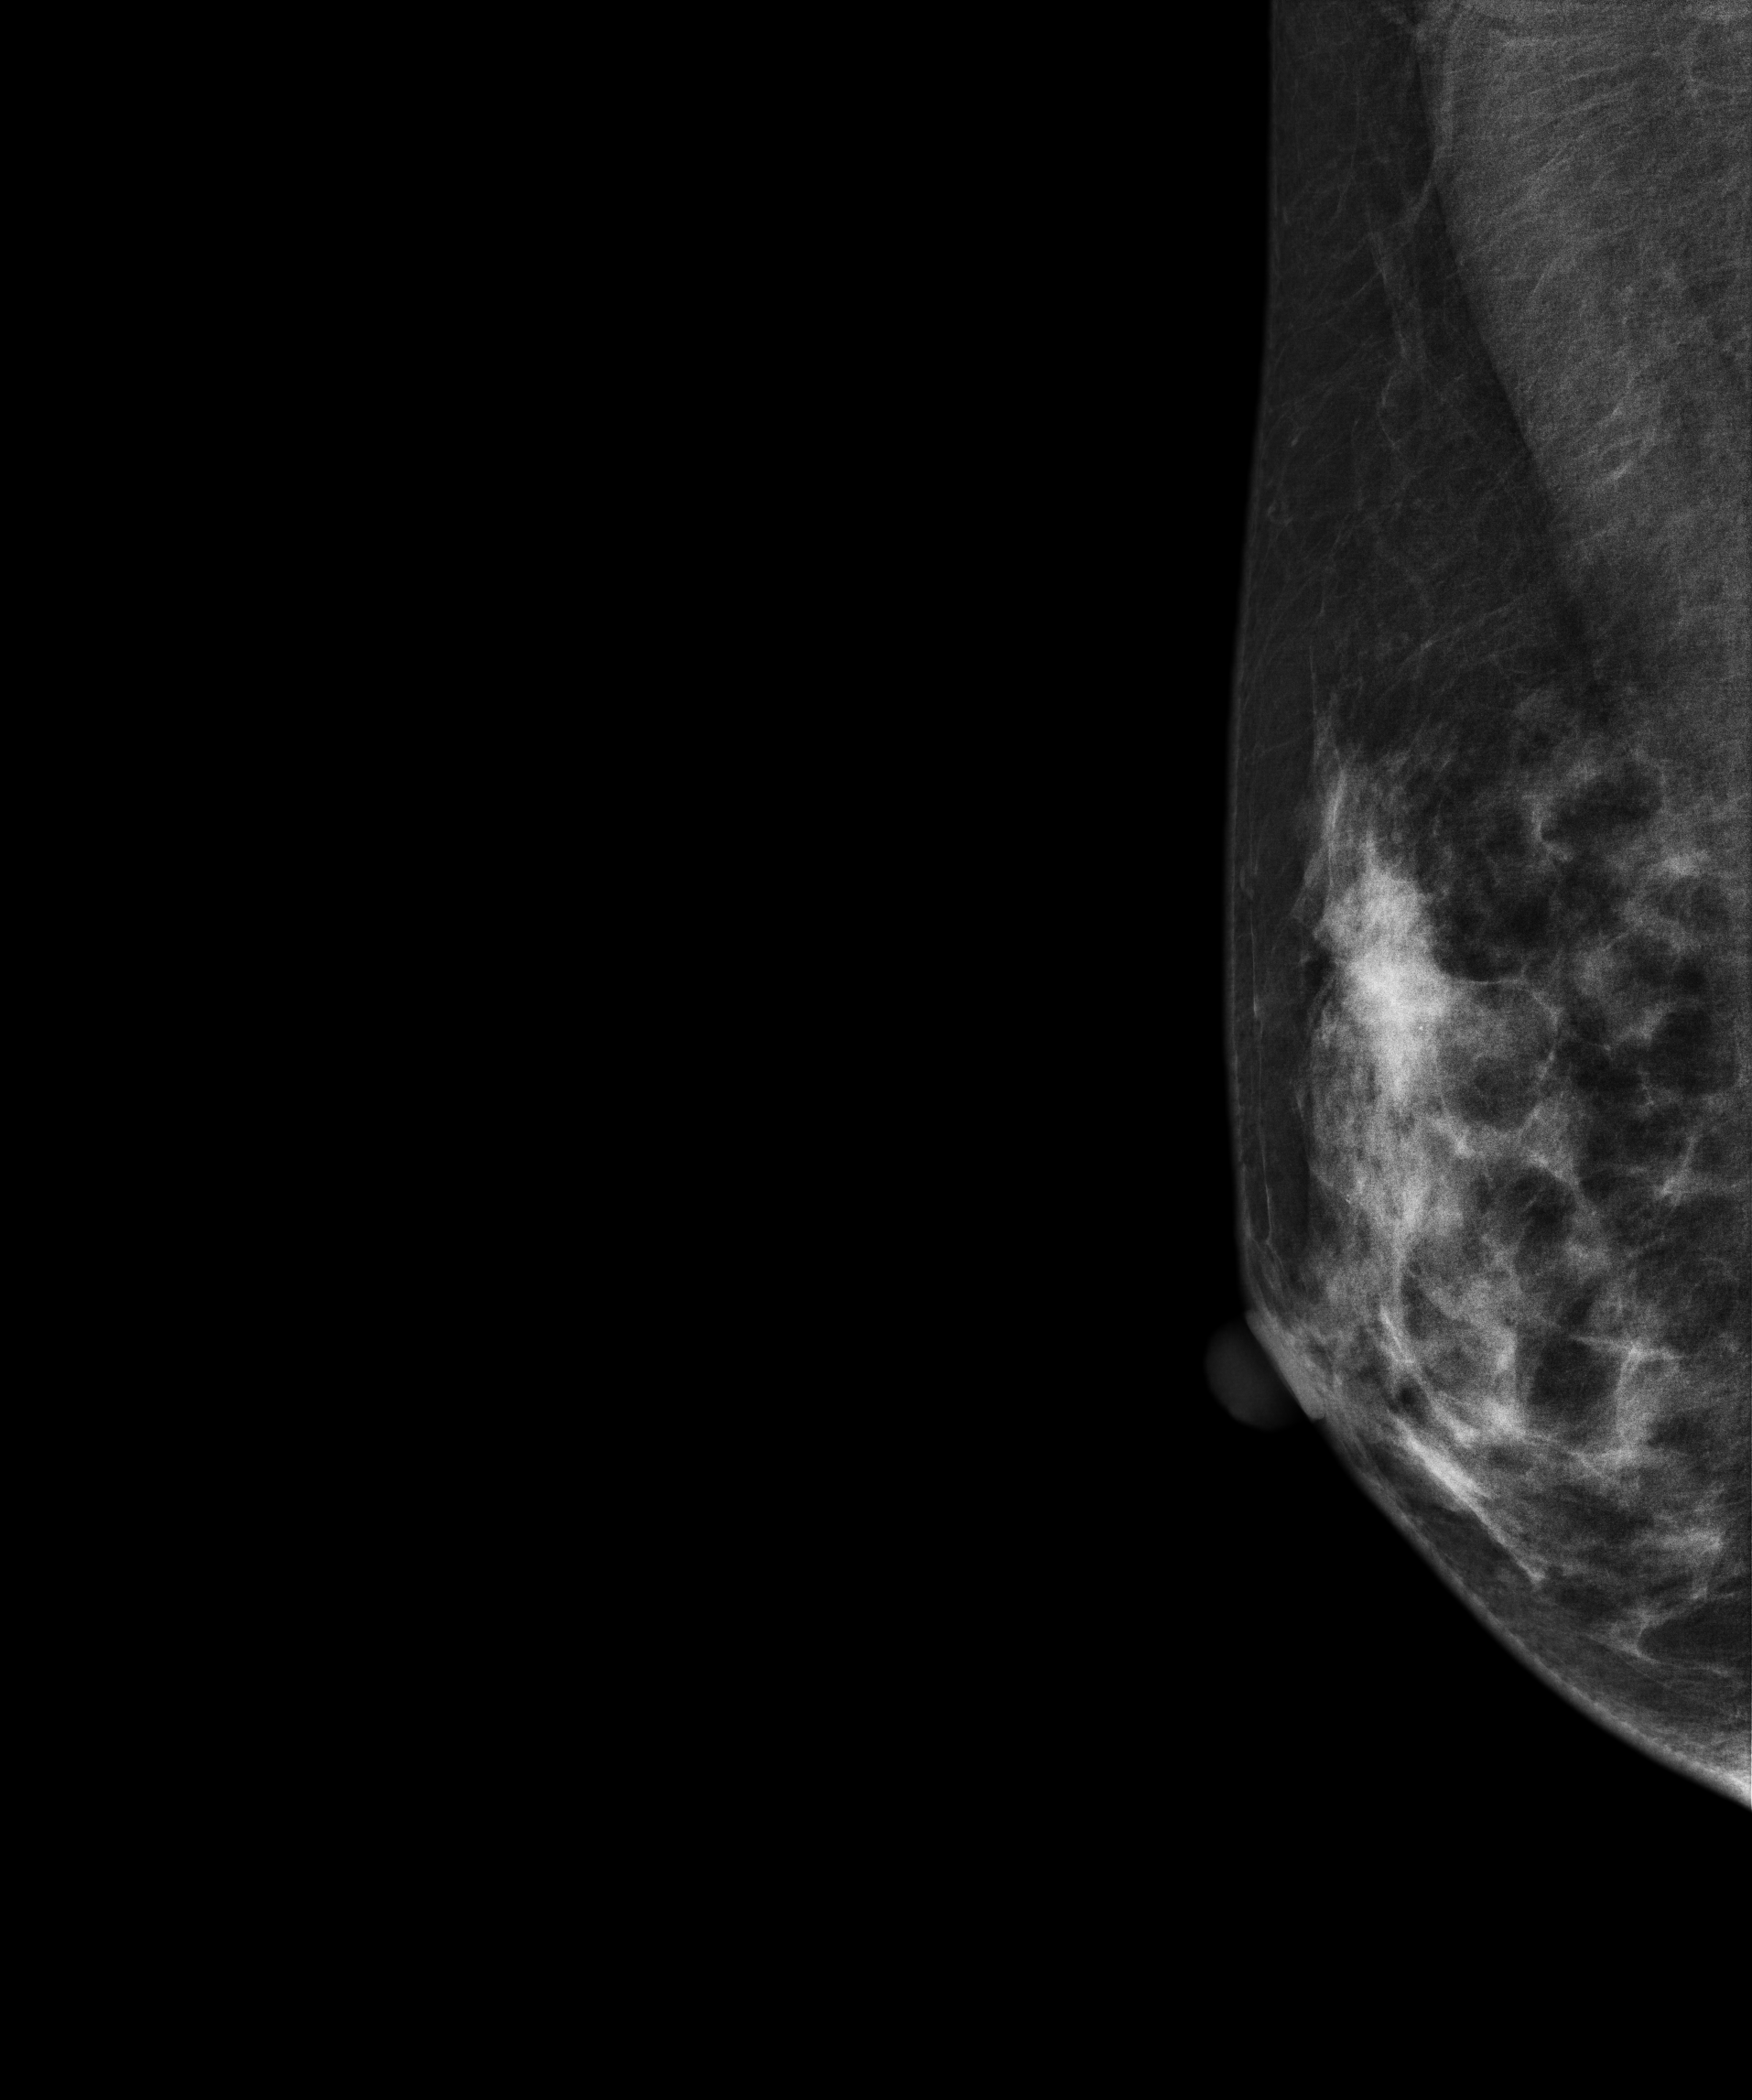
Digital mammography. Right breast, medio-lateral oblique projection. Patient age 36.
This breast has a mass, histologically confirmed benign.